Mammogram, right breast, cranio-caudal view. 45-year-old patient.
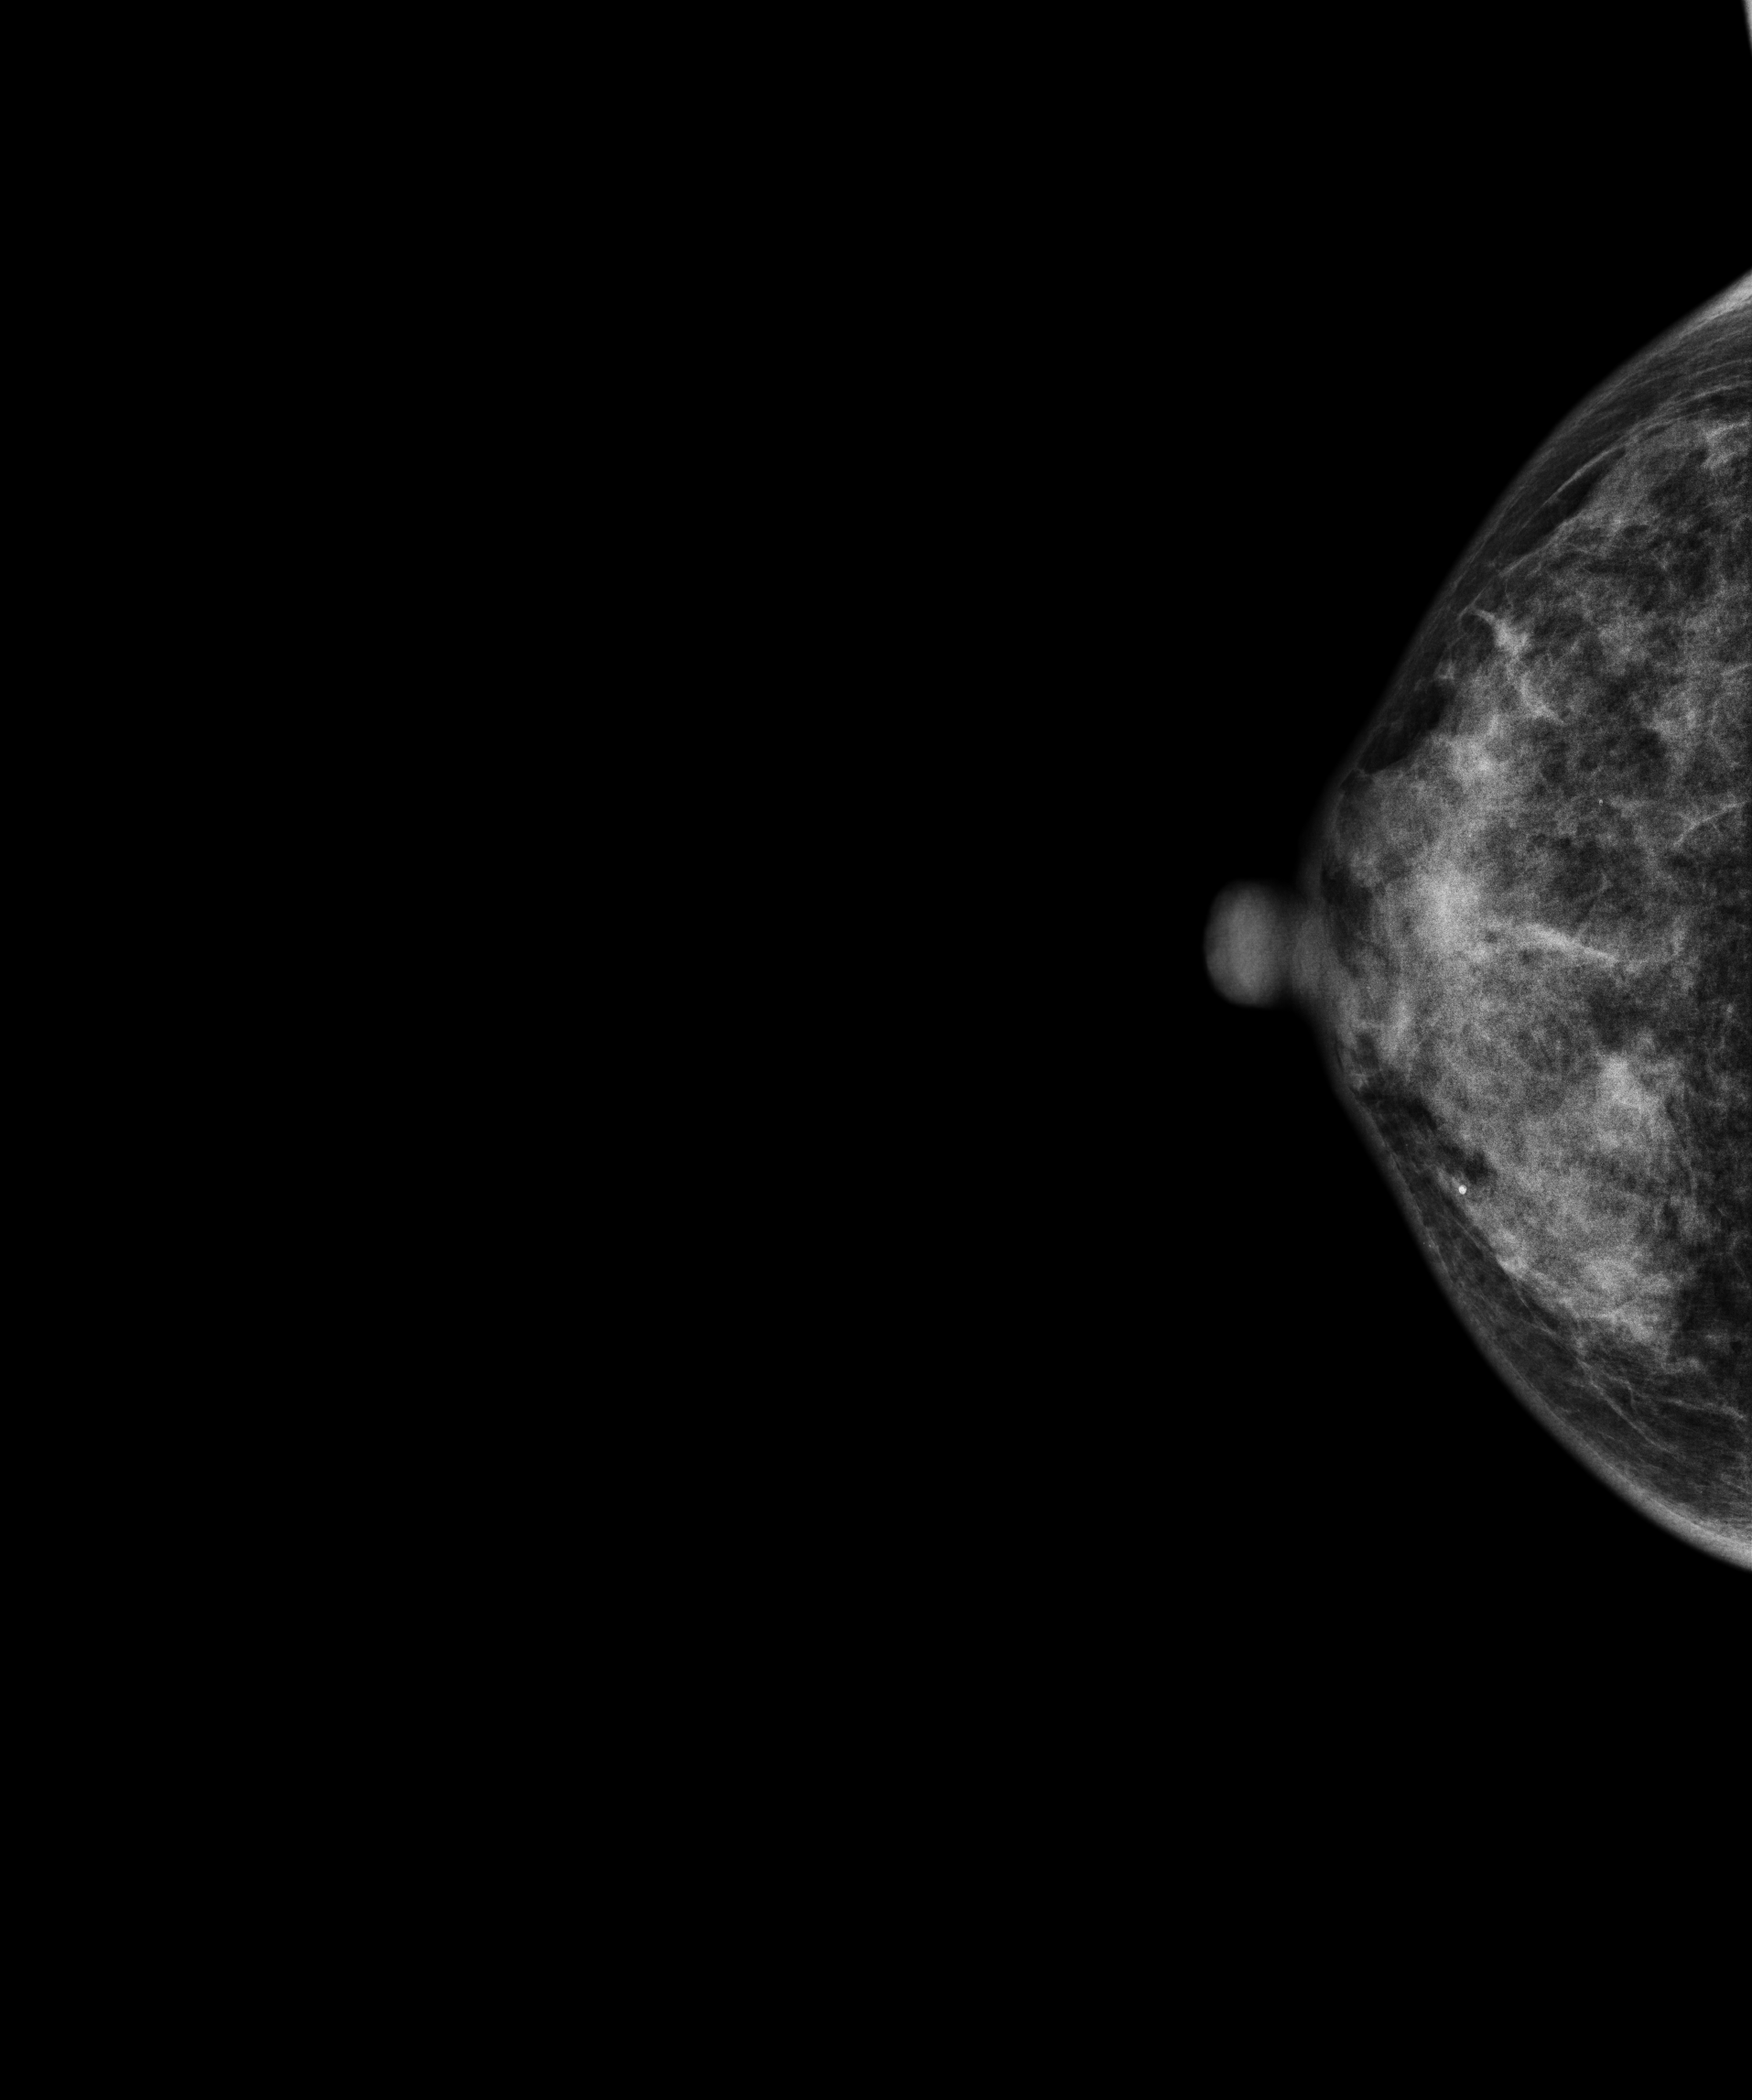
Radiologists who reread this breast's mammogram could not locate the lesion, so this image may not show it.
This breast has a mass, histologically confirmed benign.